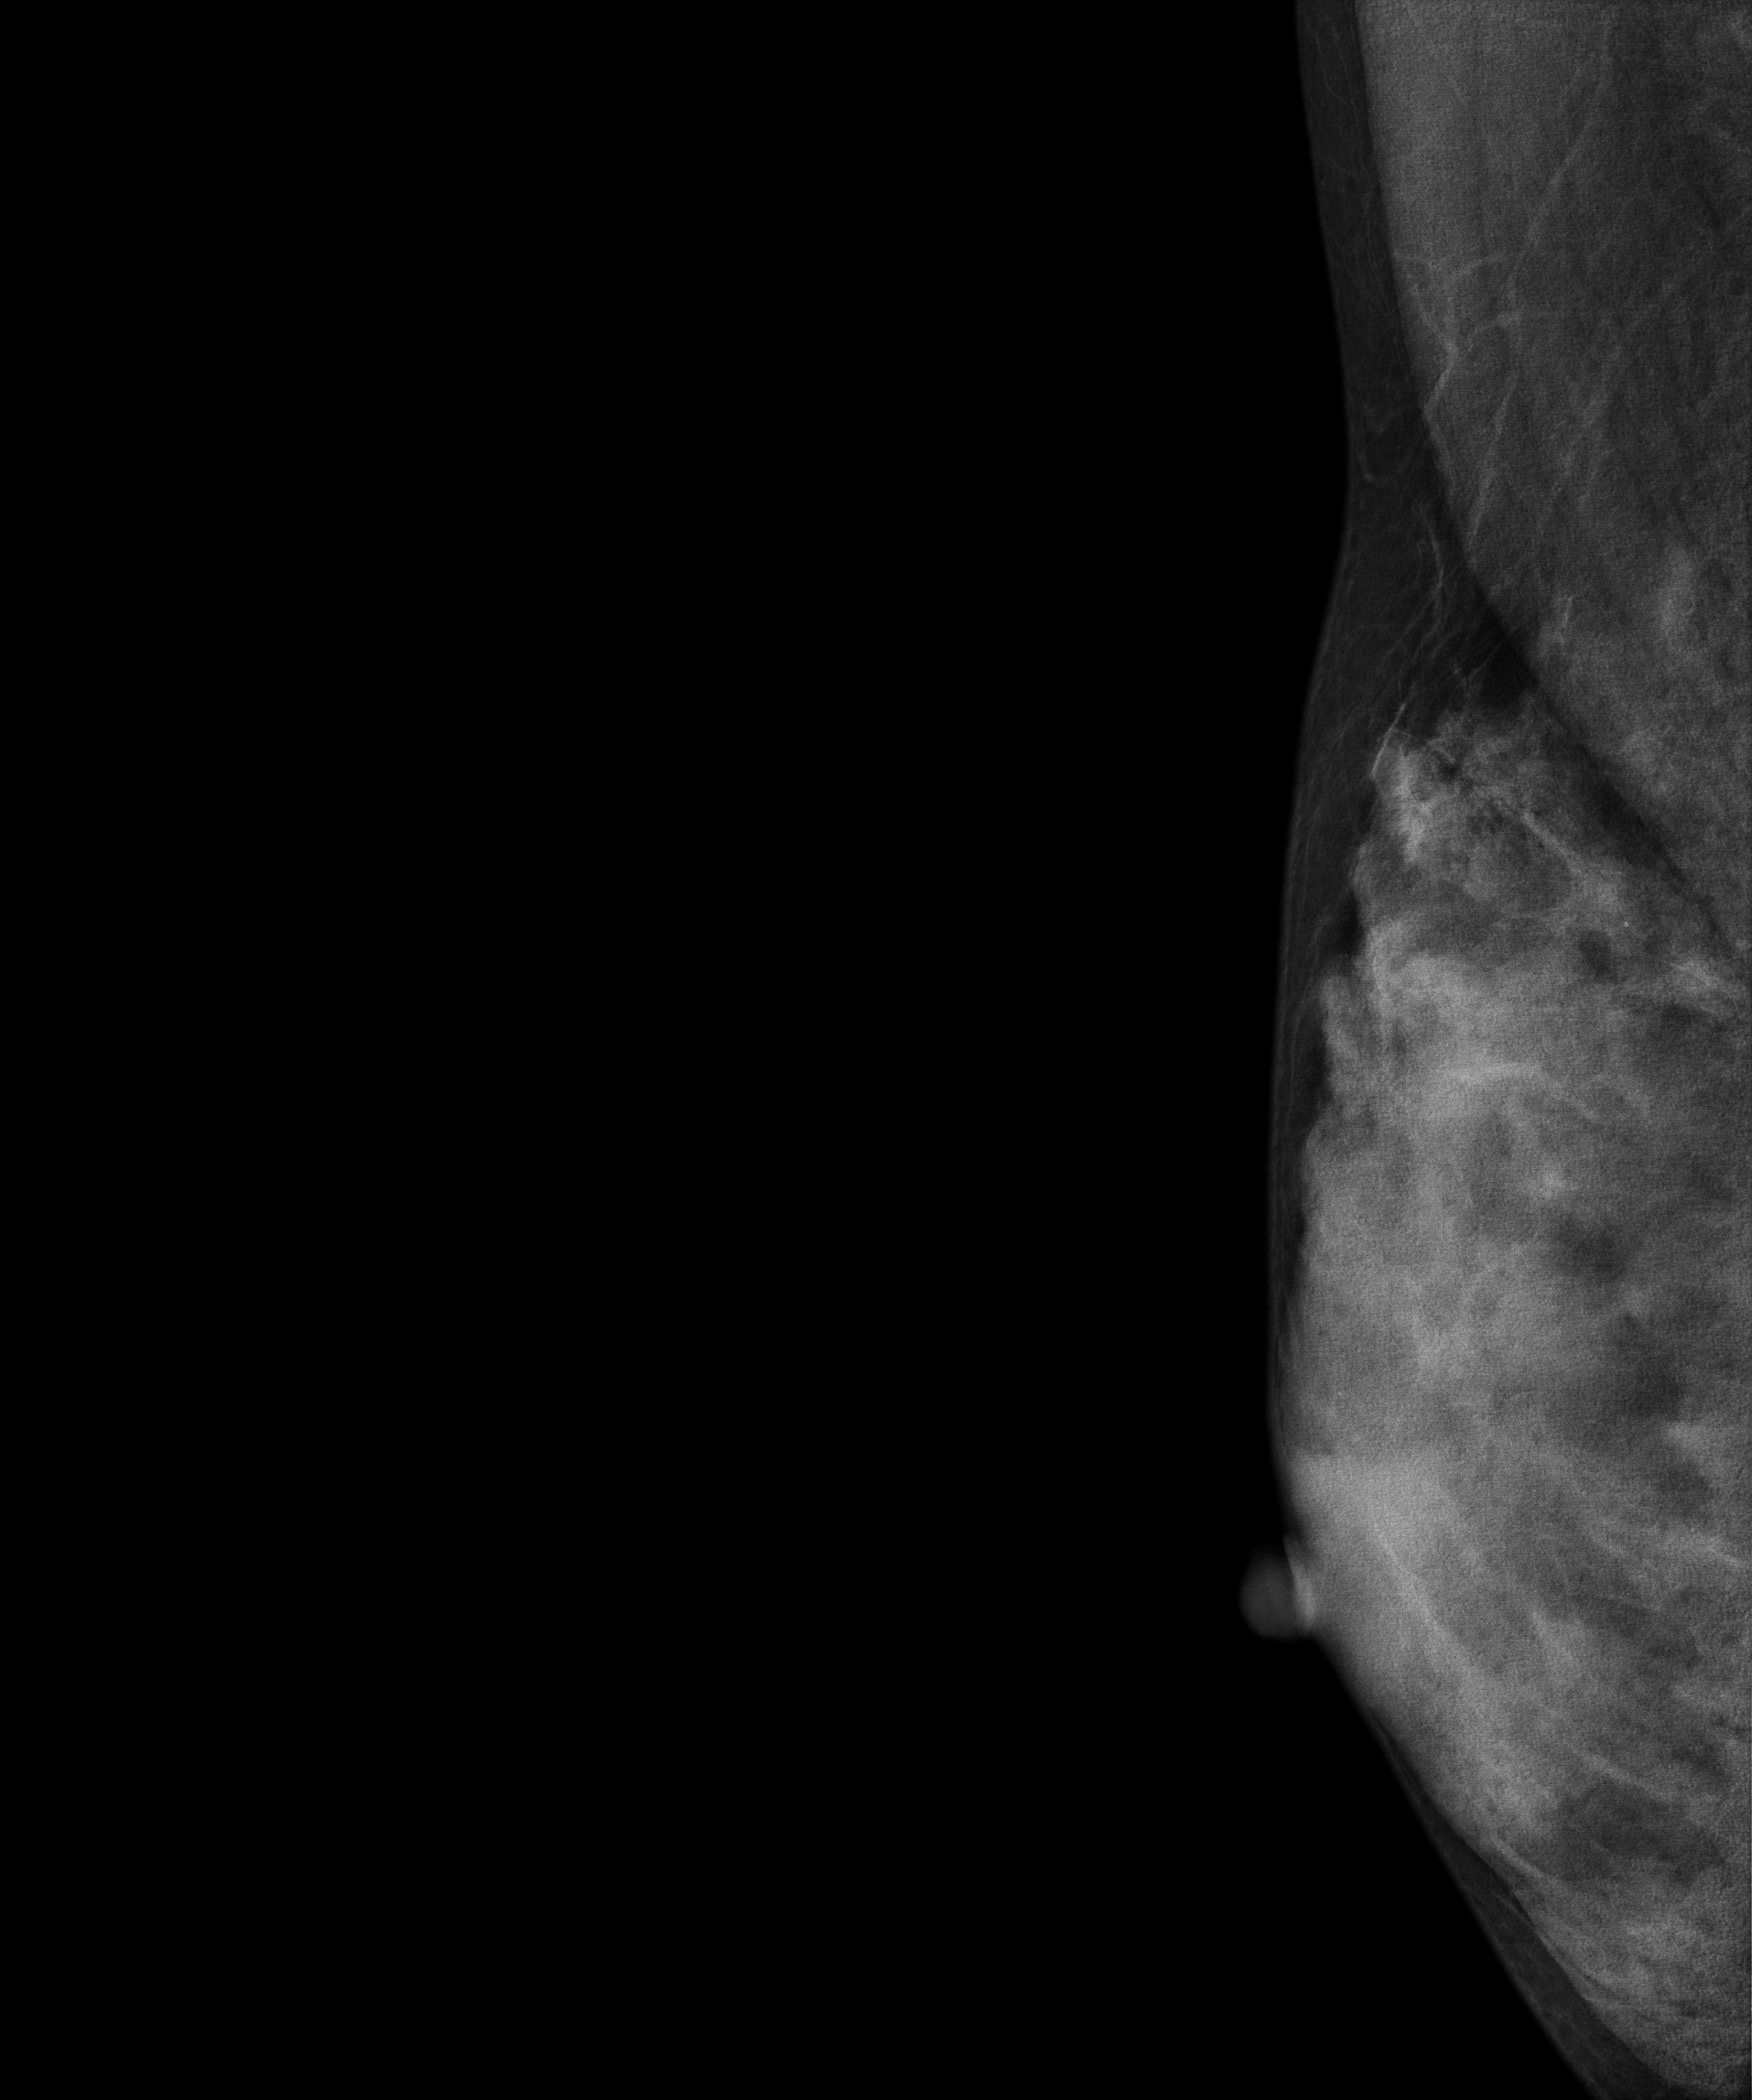
Mammogram, right breast, MLO view. 34 y/o patient.
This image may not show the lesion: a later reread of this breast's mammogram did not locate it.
This breast has a mass, biopsy-confirmed benign.